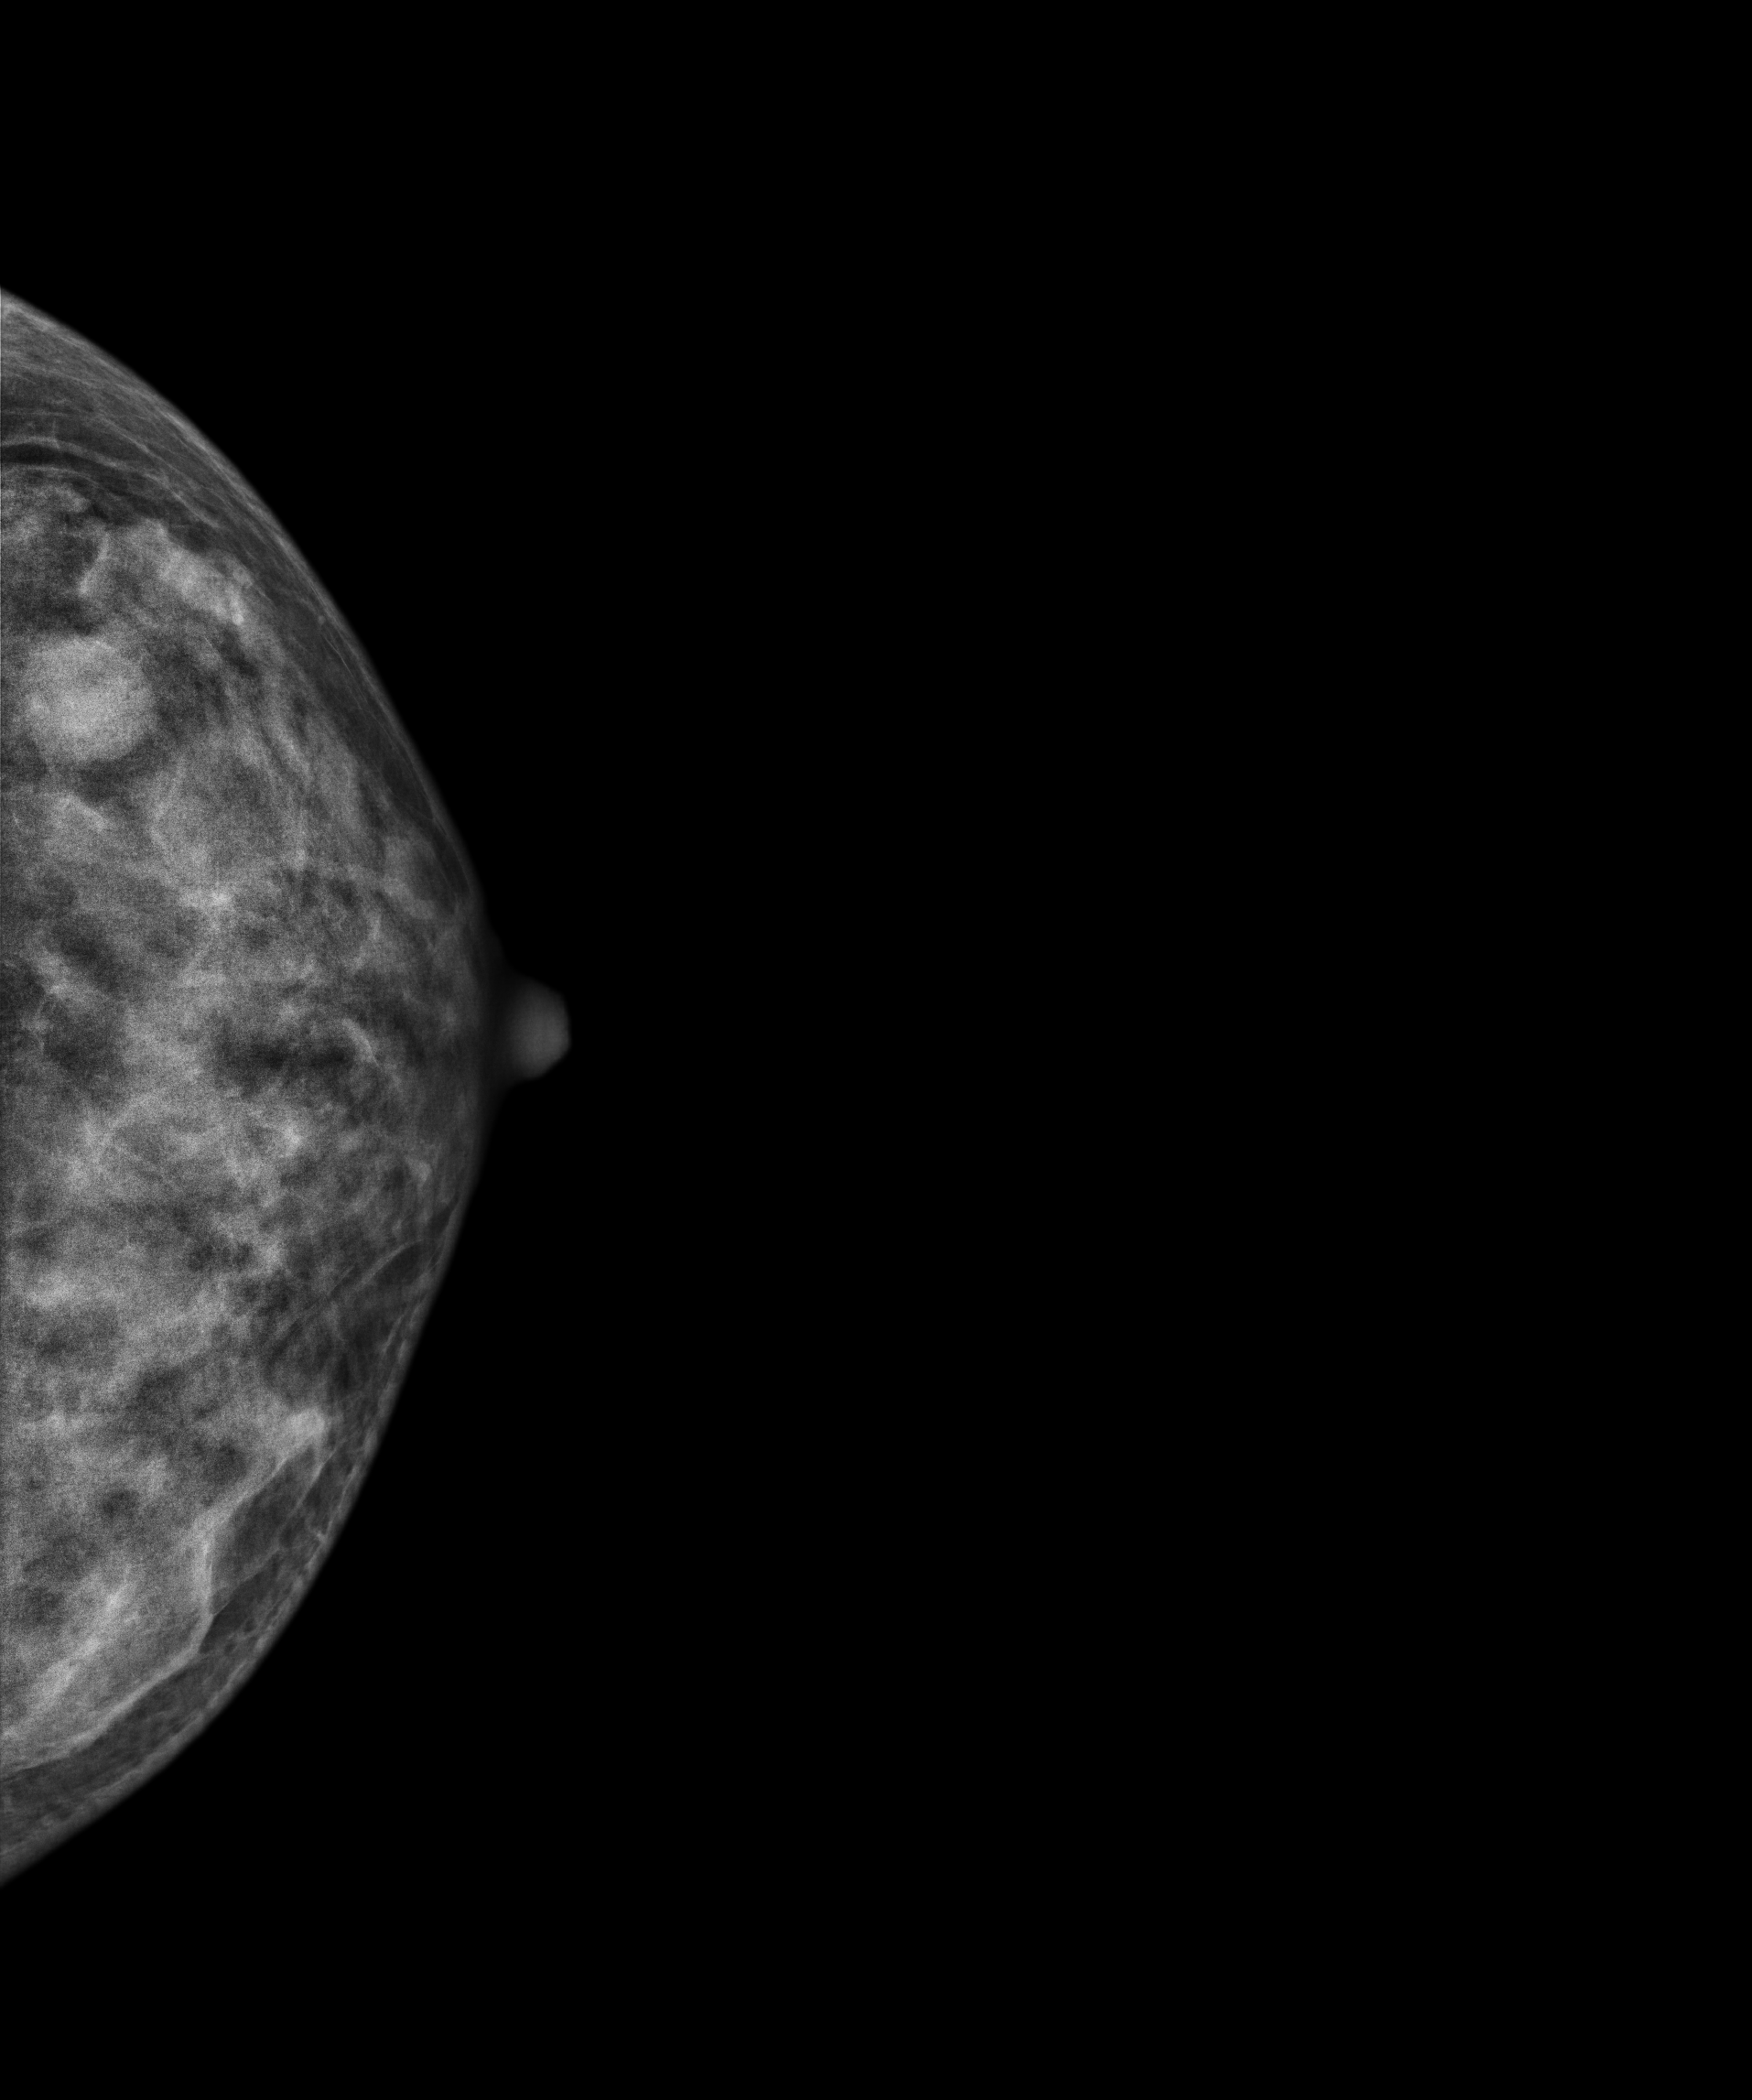
CC mammogram of the left breast. 38 y/o patient.
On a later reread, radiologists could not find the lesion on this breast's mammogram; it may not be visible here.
This breast has a mass, histologically confirmed benign.